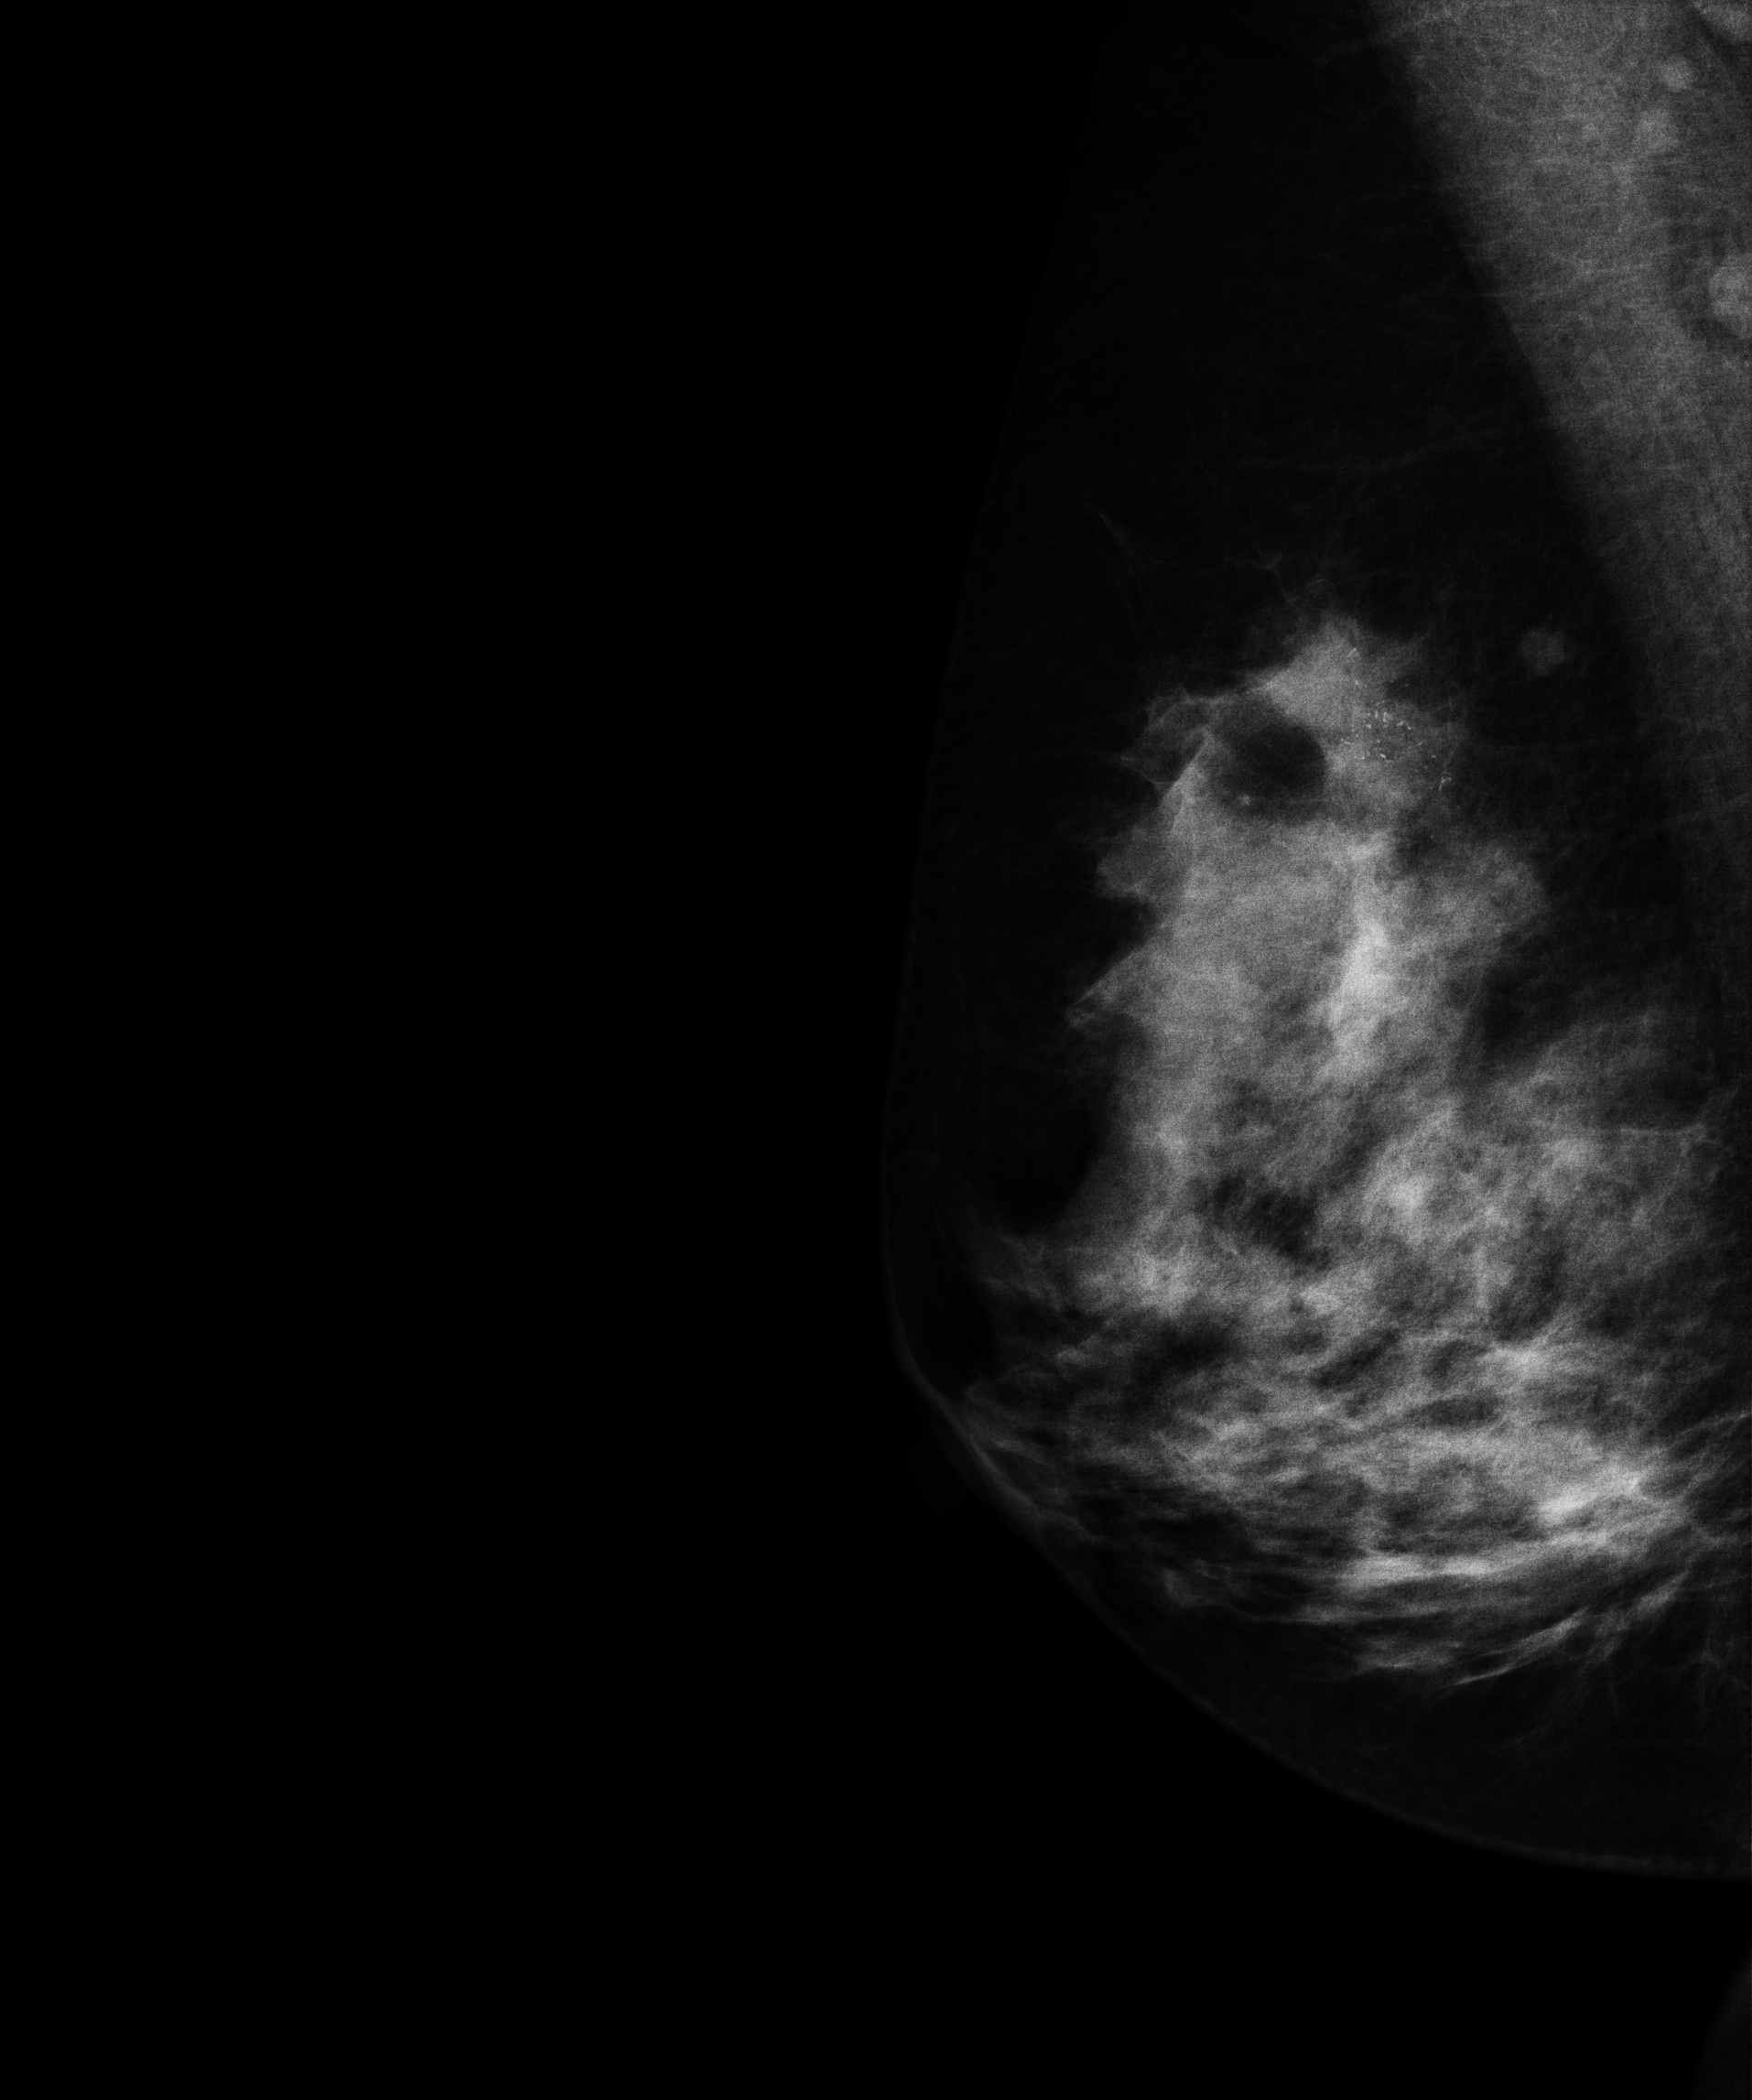
Mammogram — right medio-lateral oblique. 51-year-old patient.
This breast has calcifications, histologically confirmed malignant. Molecular subtype: luminal B.